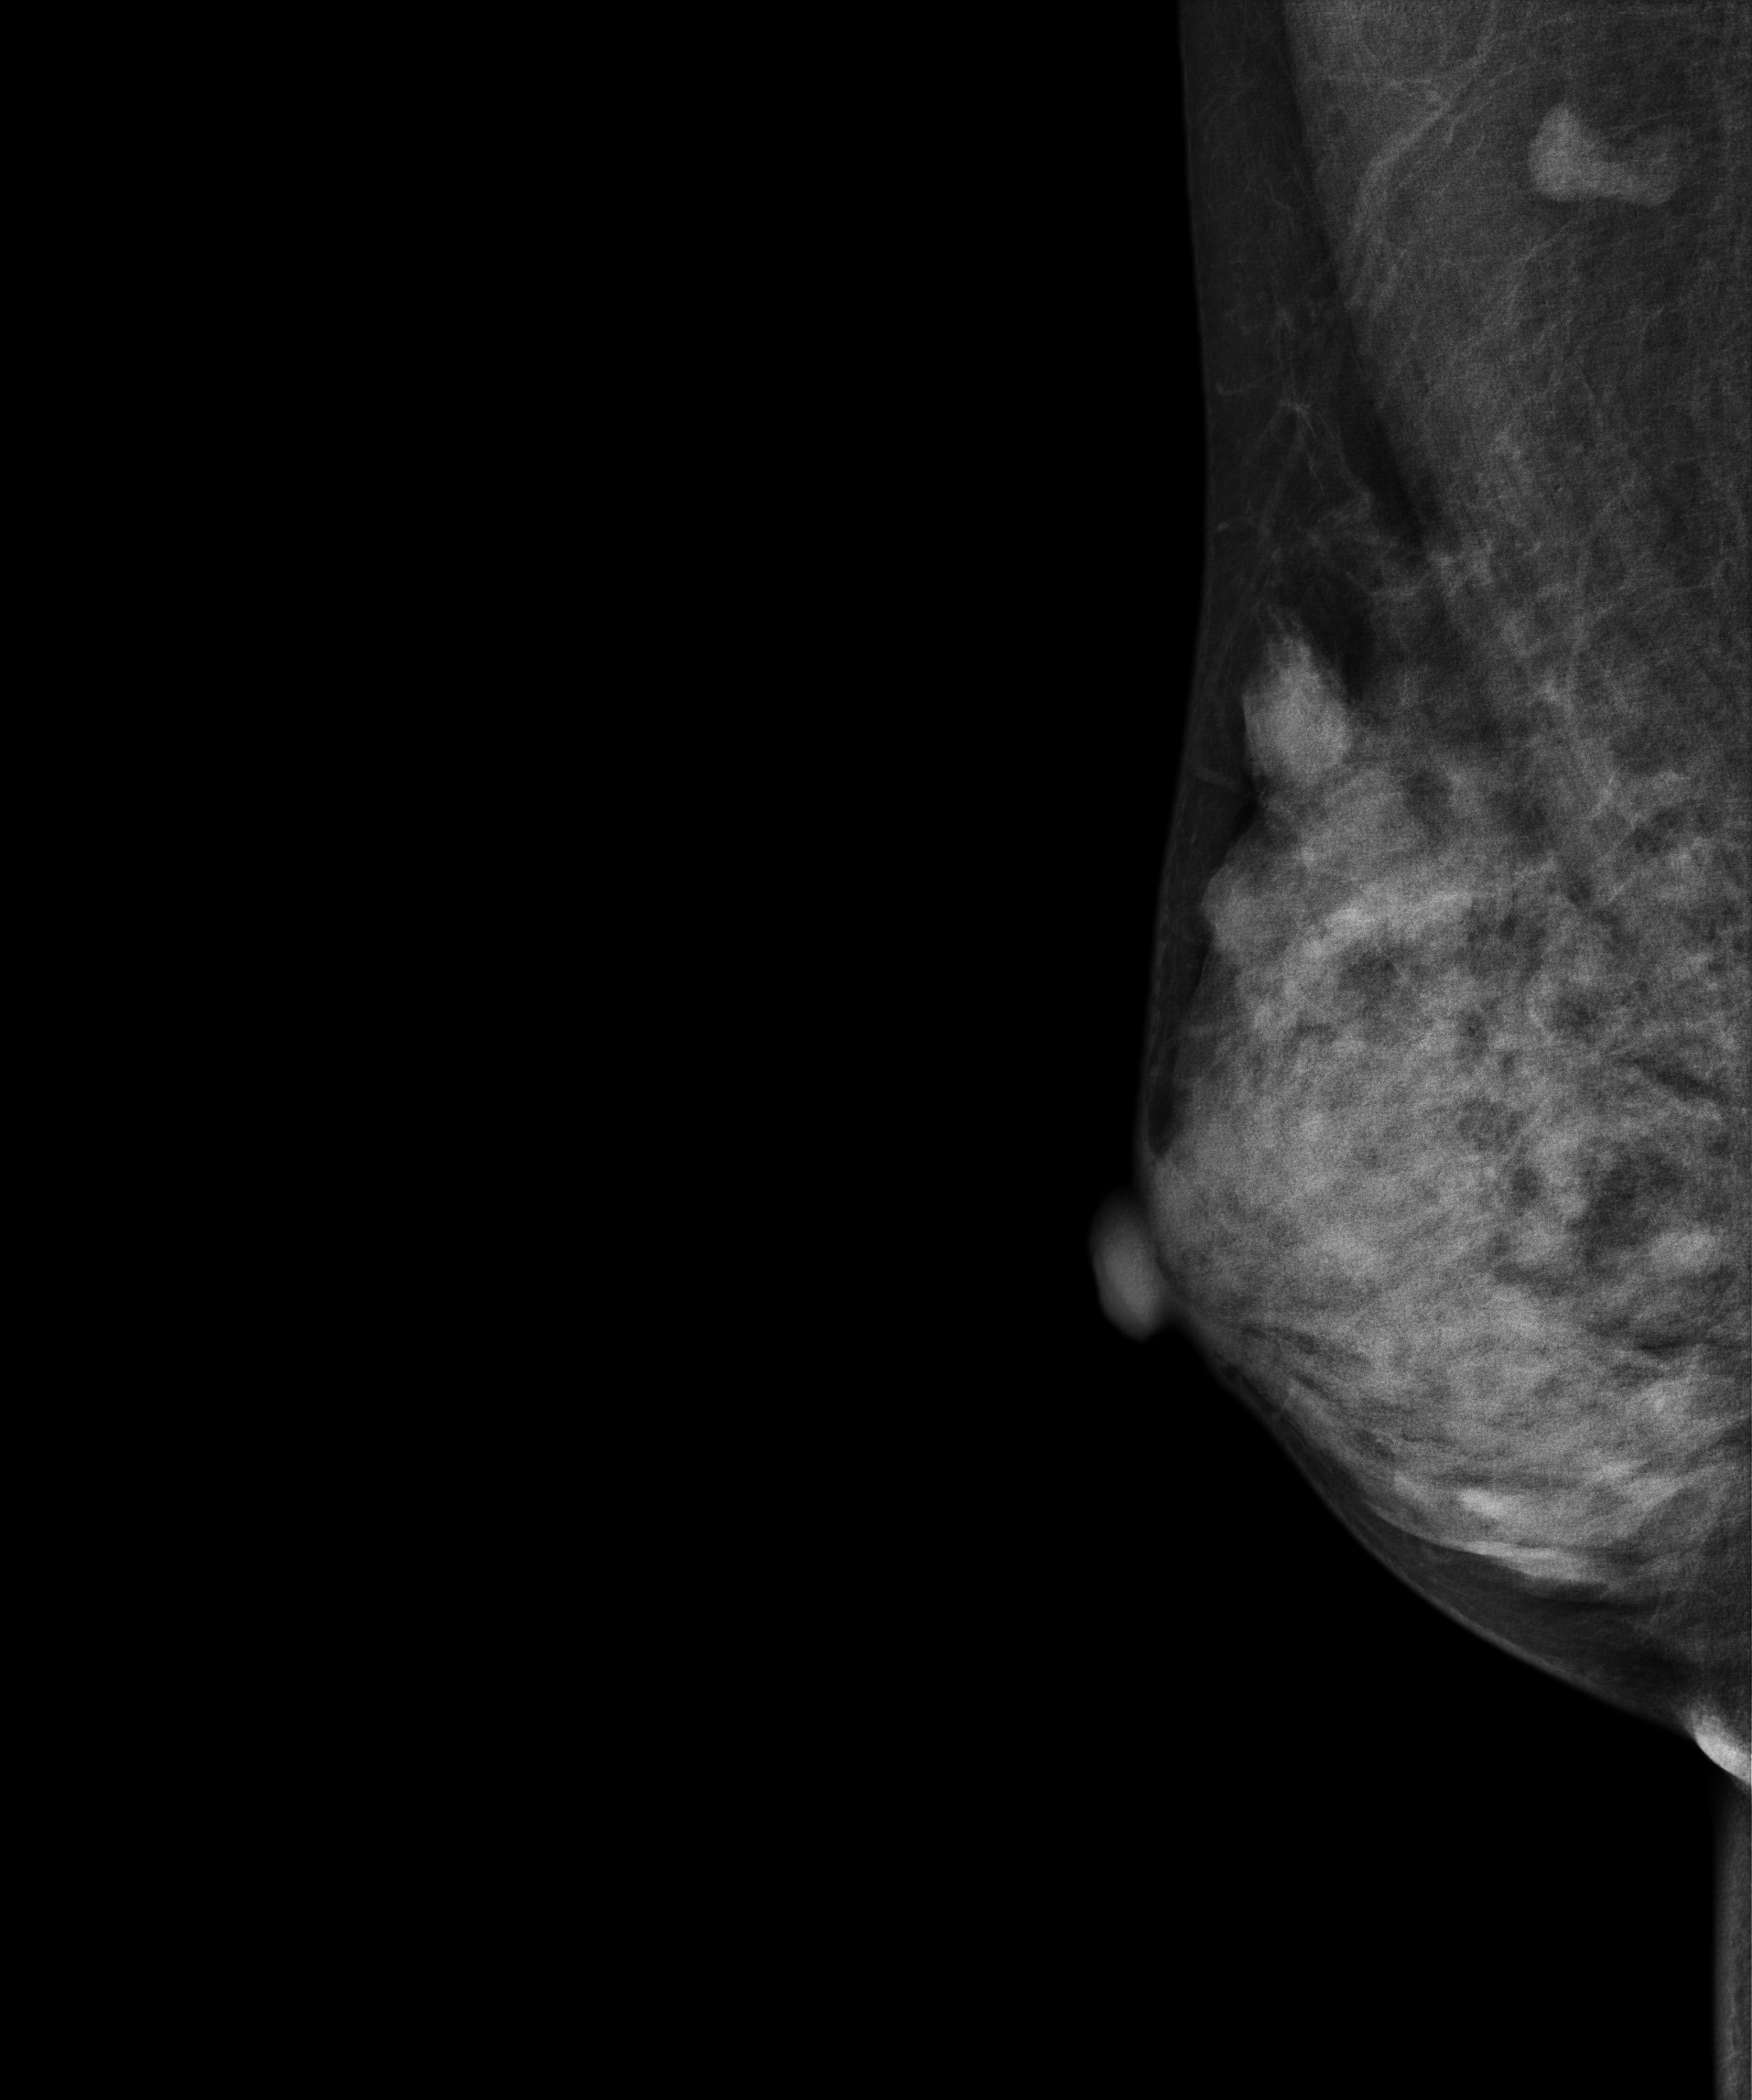
Mammogram, right breast, MLO view. Patient age 51.
Contralateral breast — no documented abnormality on this side.